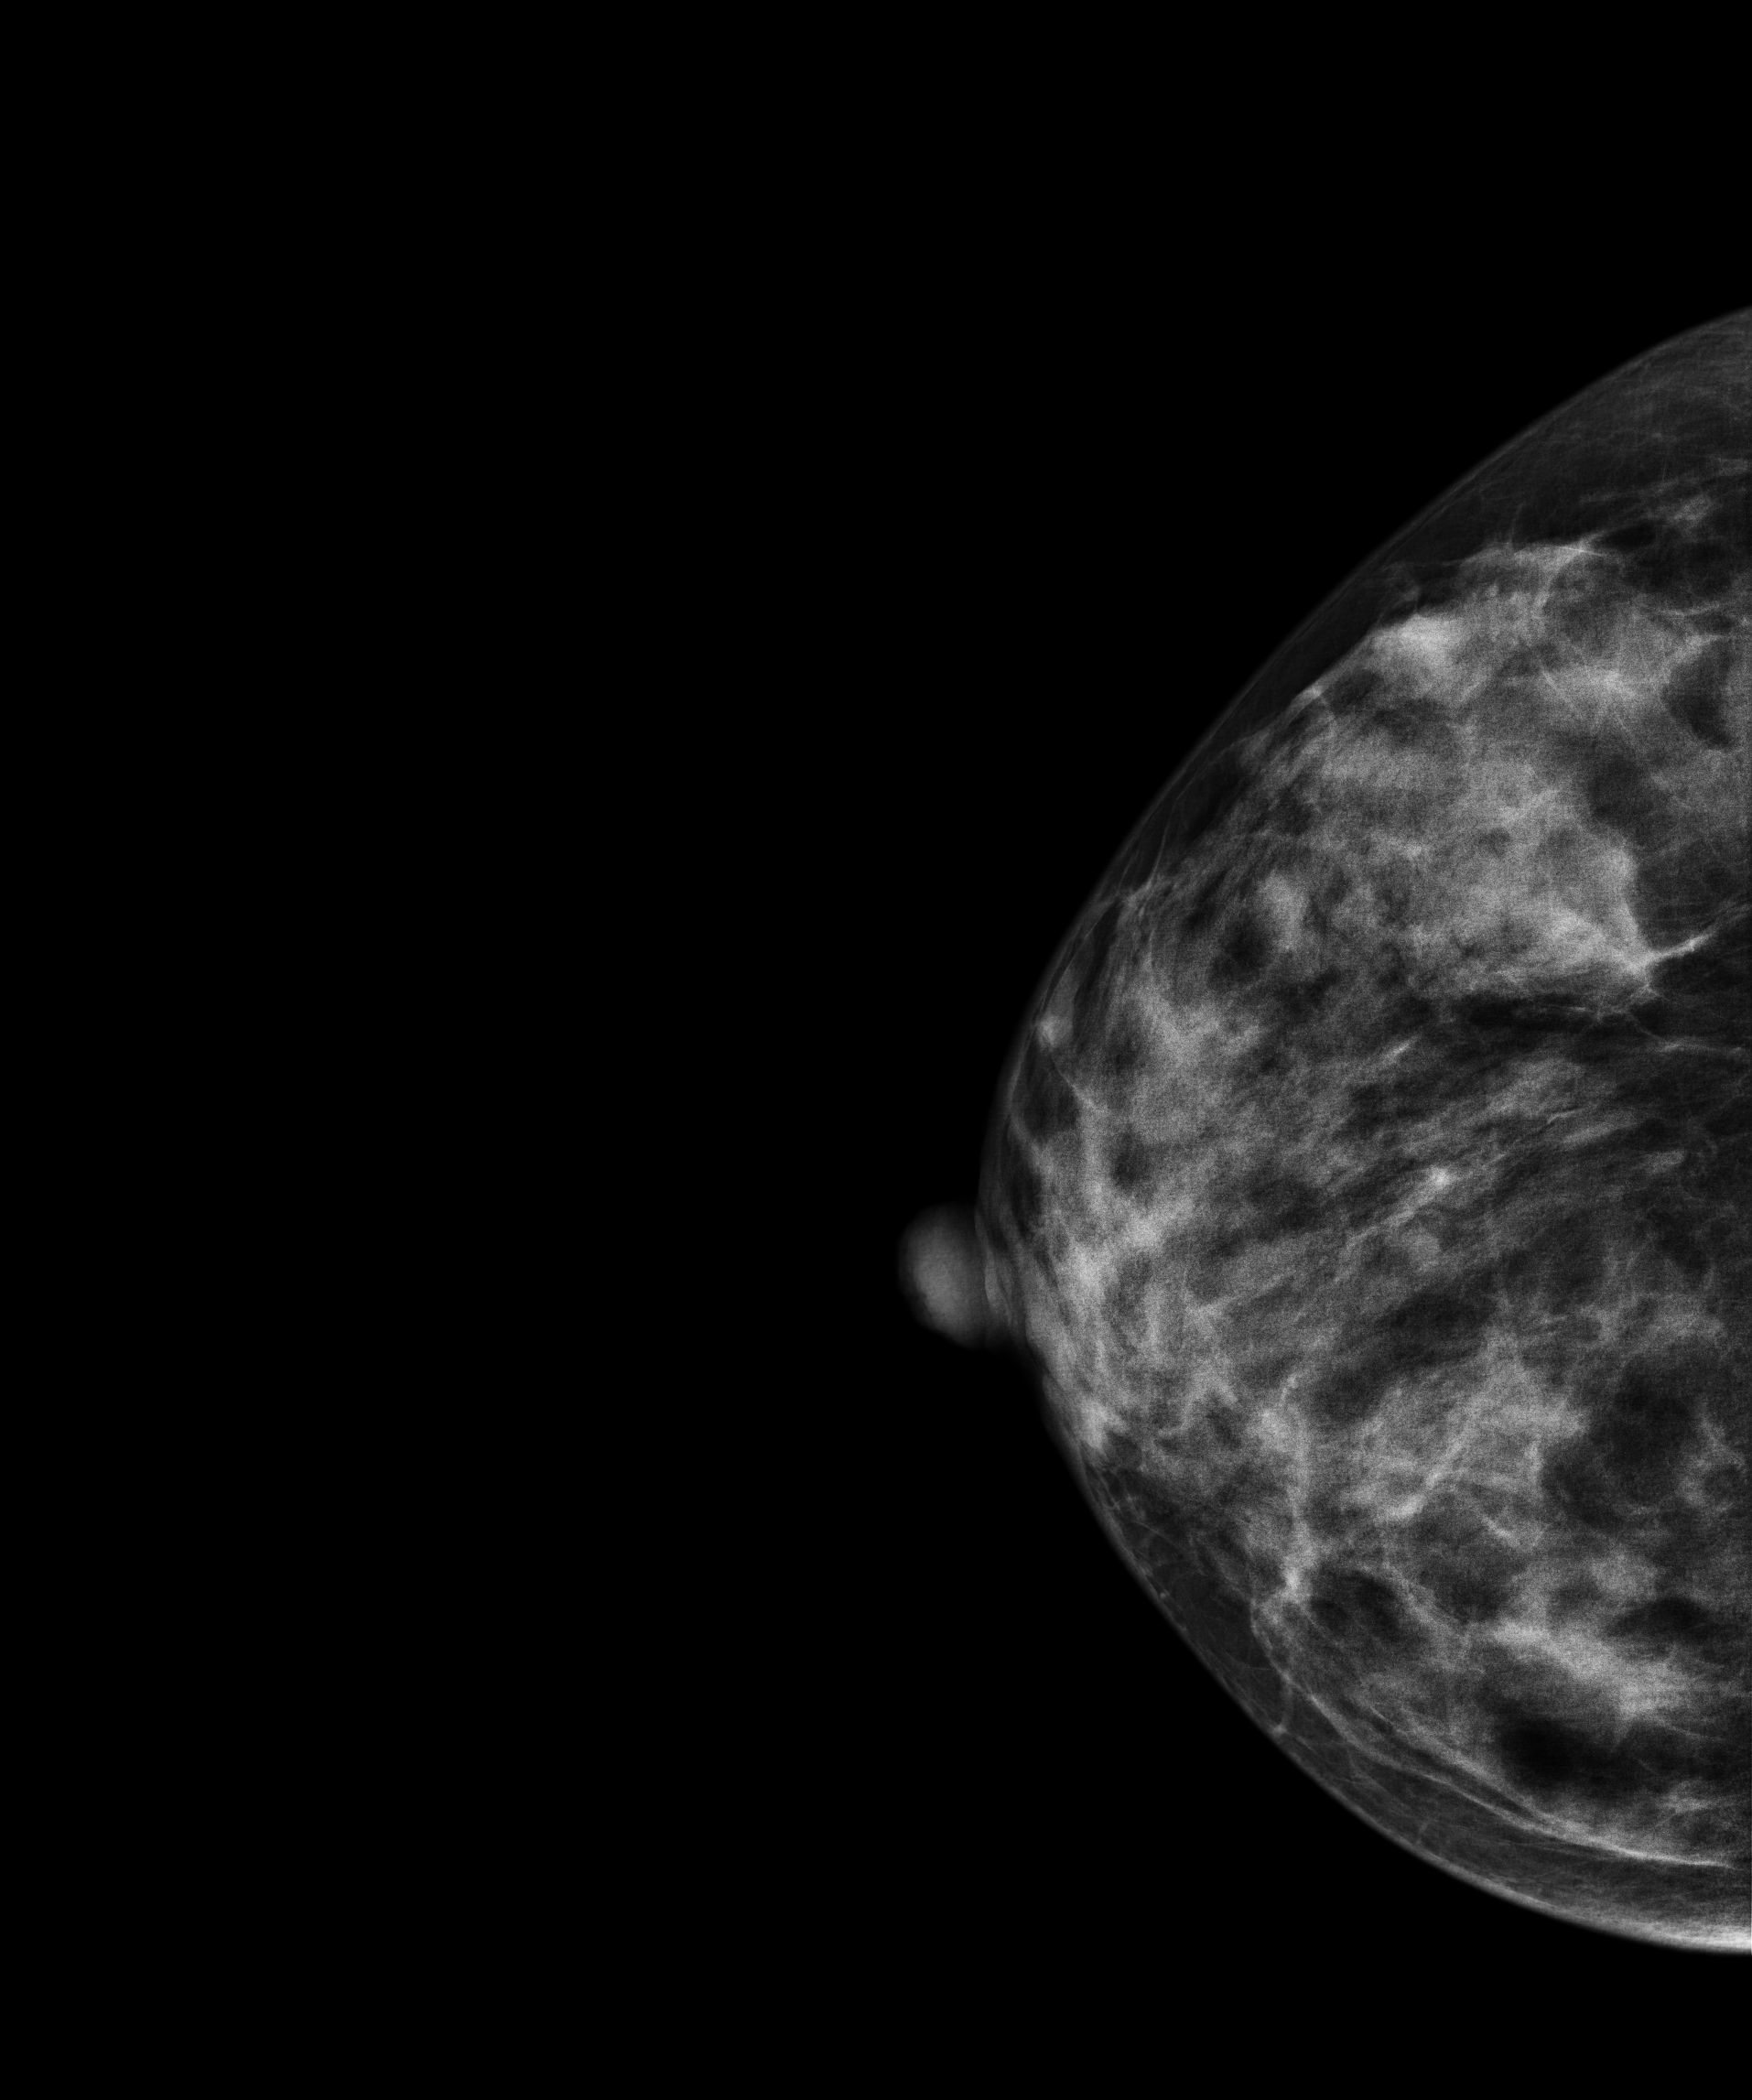
Cranio-caudal mammogram of the right breast. 42 y/o patient.
This breast has a mass, histologically confirmed benign.